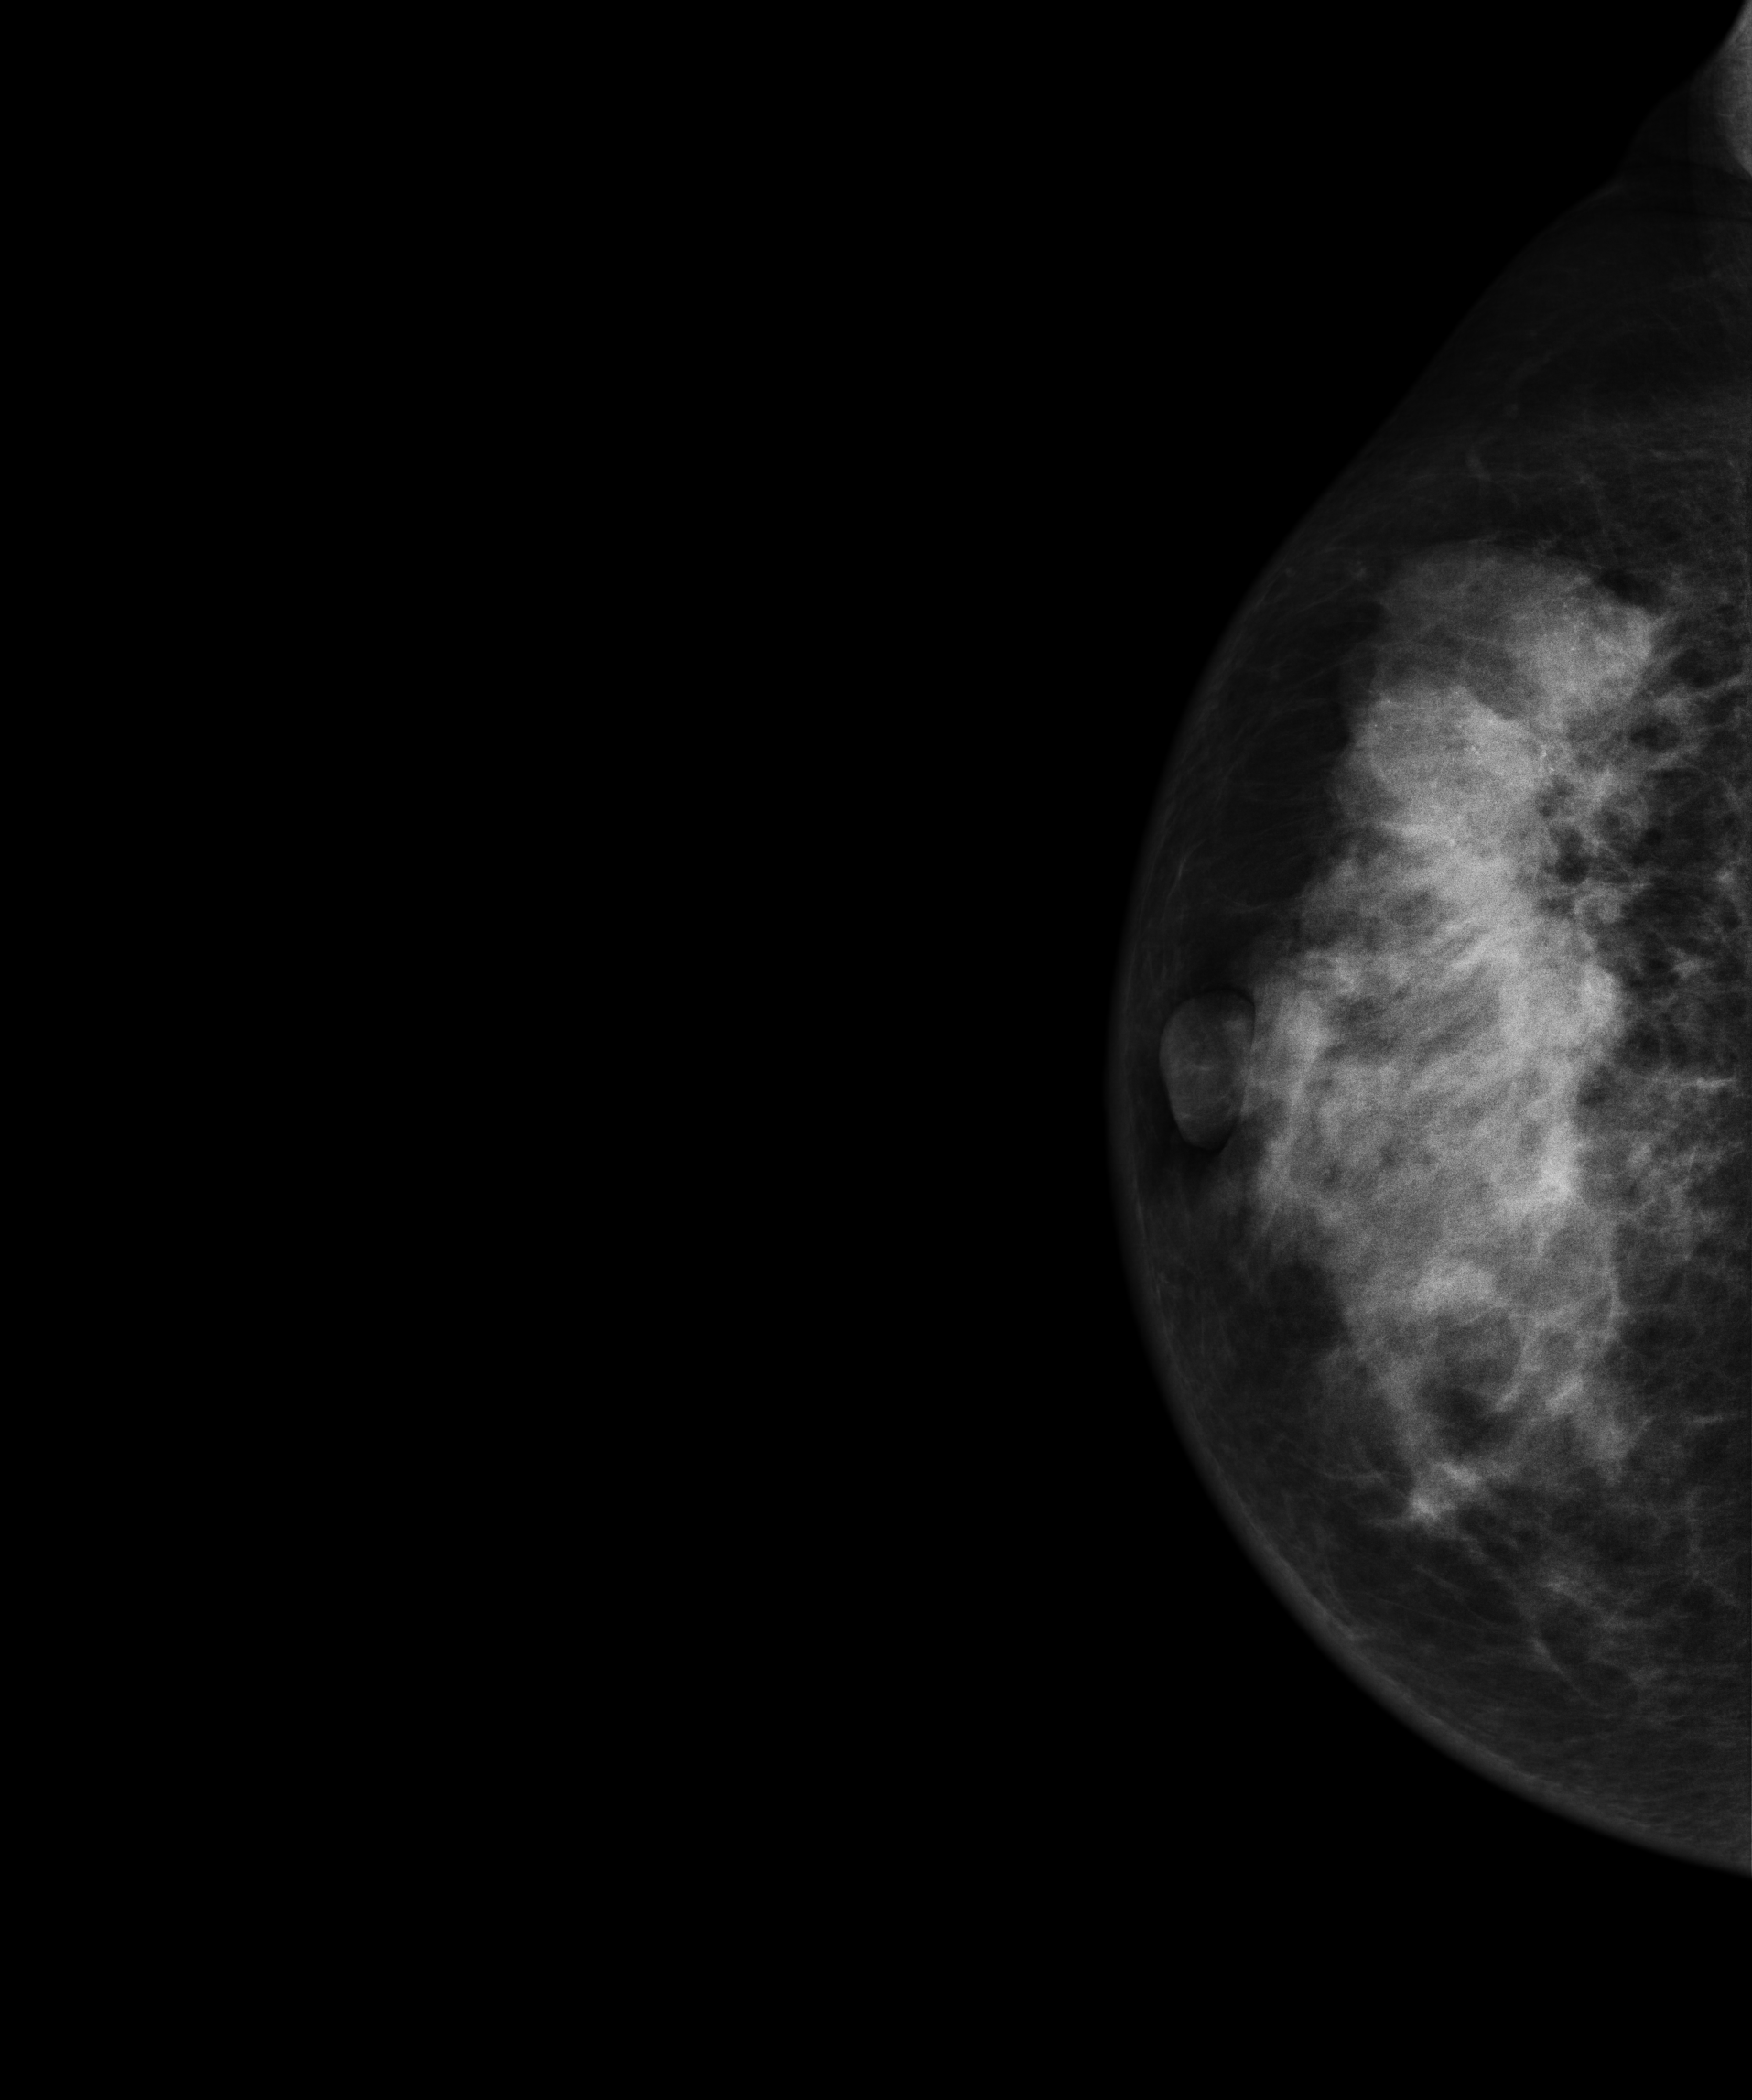
Cranio-caudal mammogram of the right breast. Patient age 45.
This breast has a mass and calcifications, pathology-confirmed malignant.